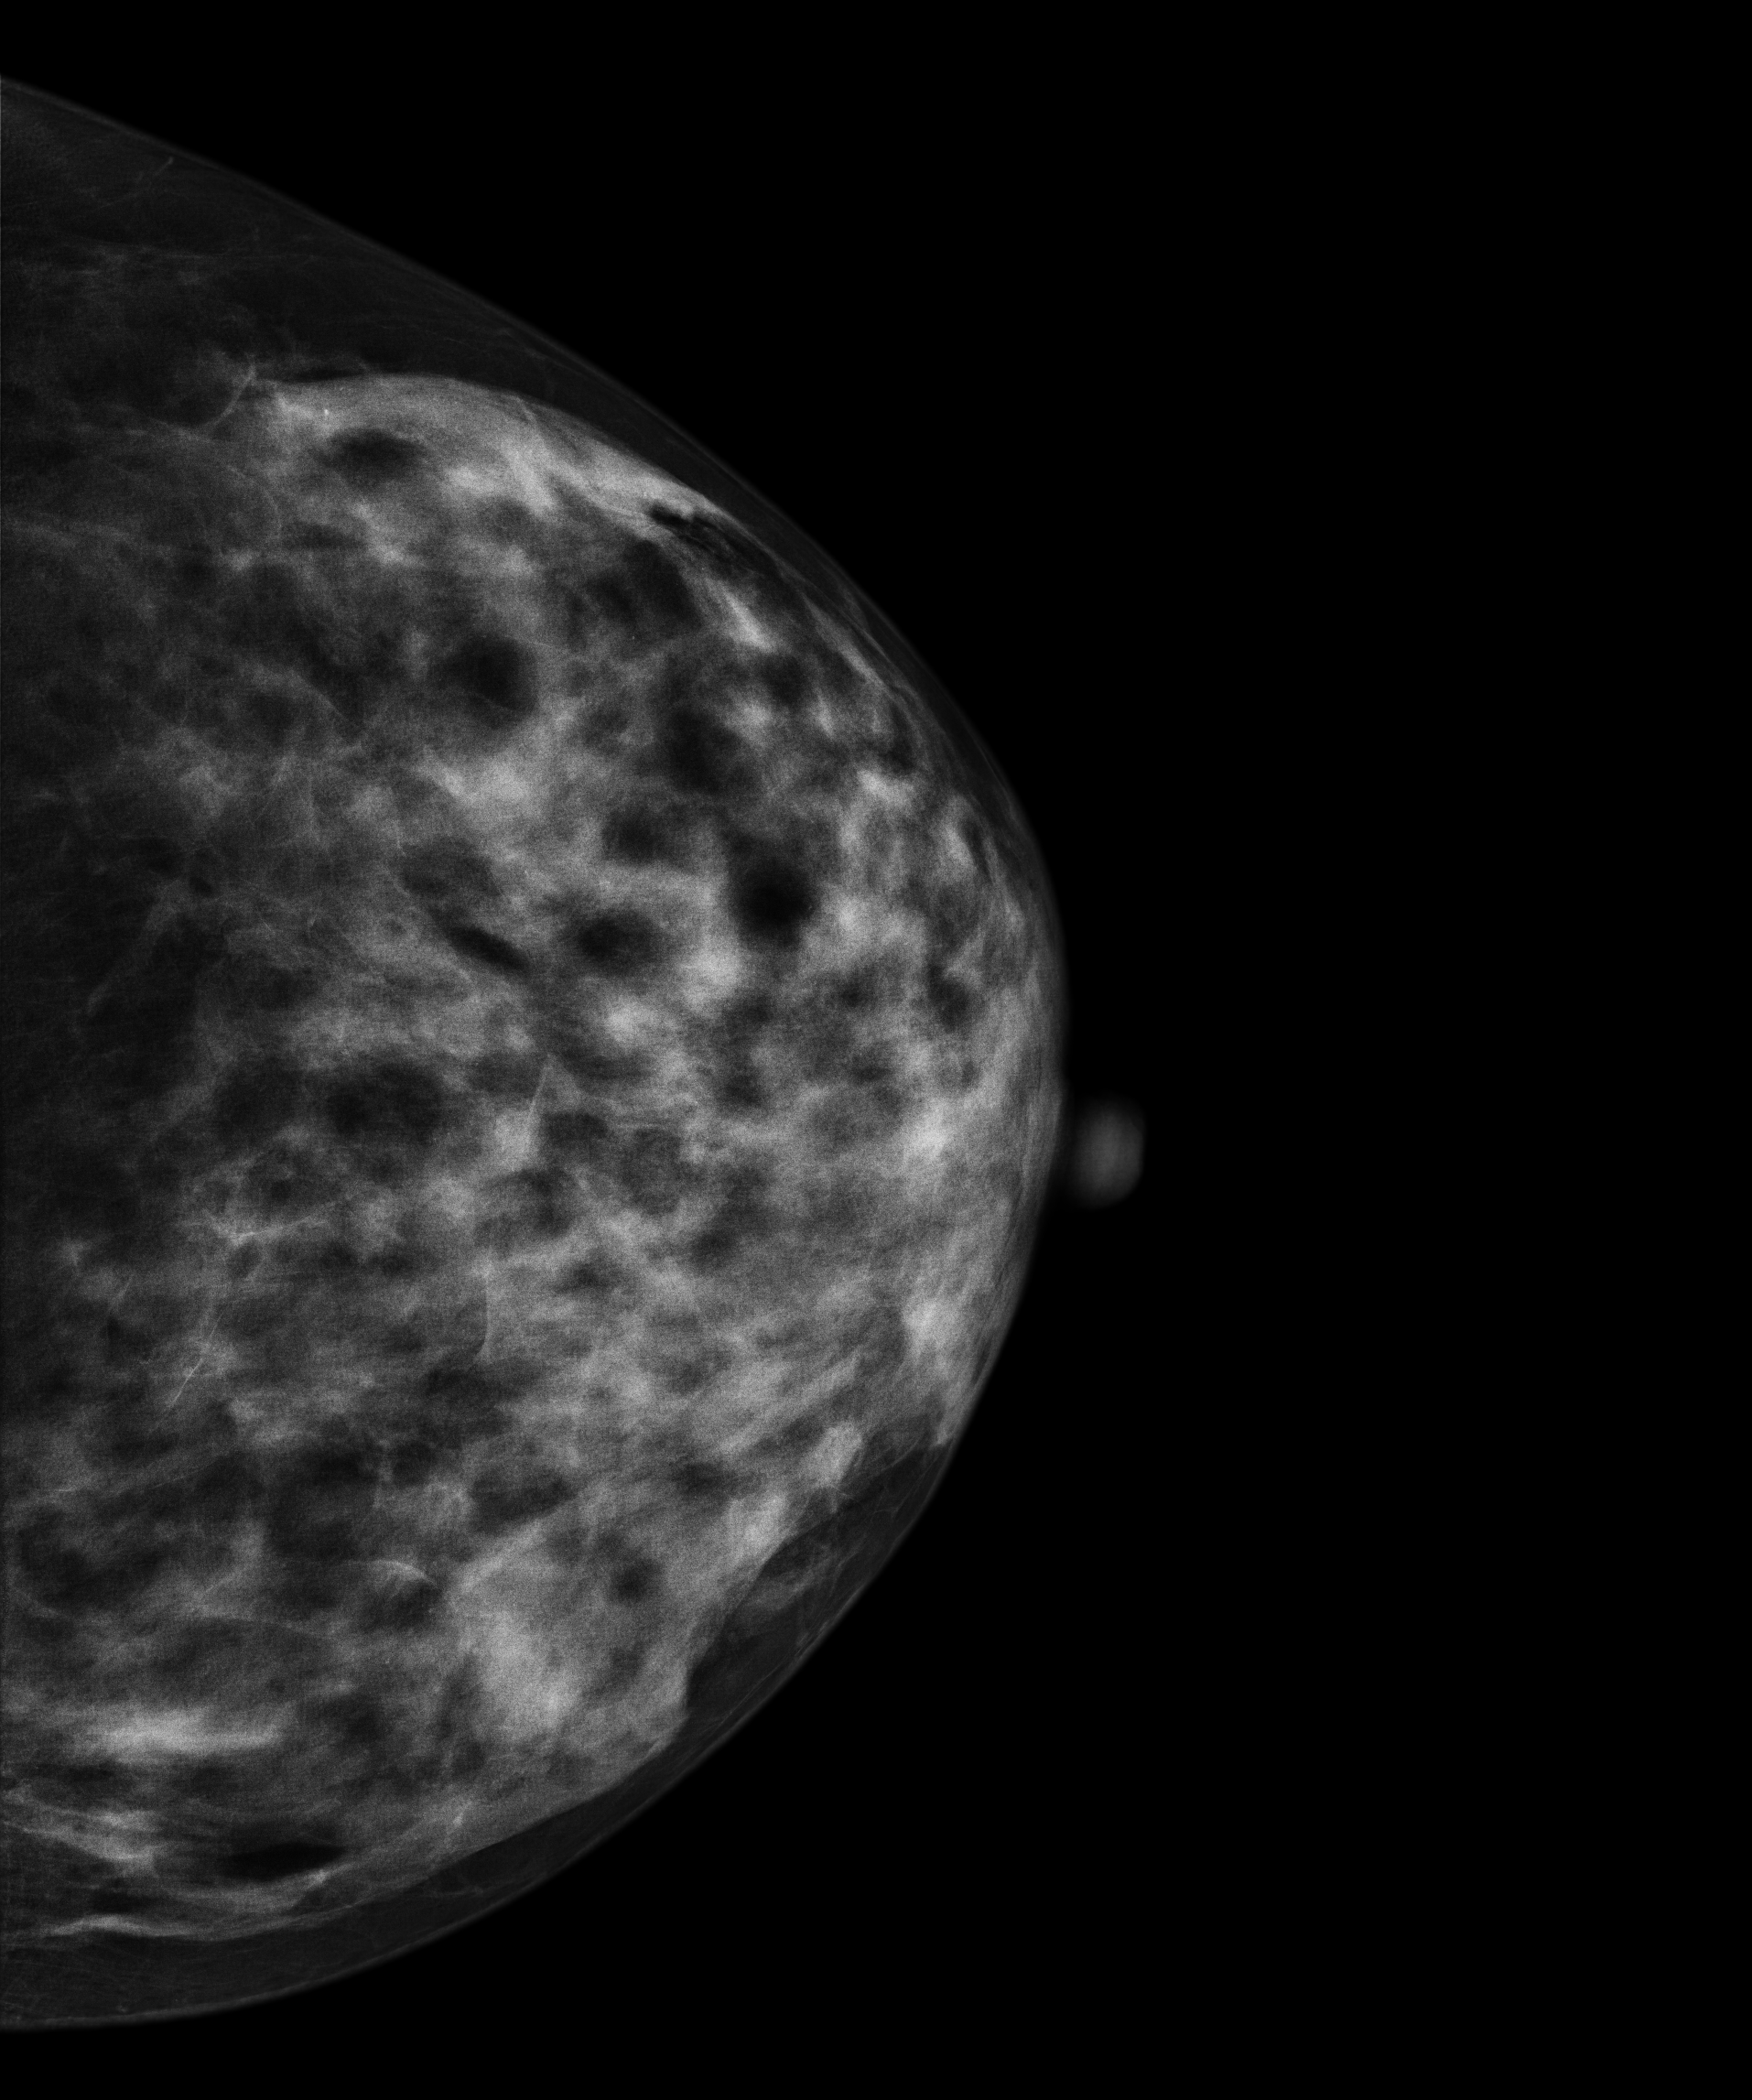
CC mammogram of the left breast. 35 y/o patient.
Contralateral breast — no documented abnormality on this side.